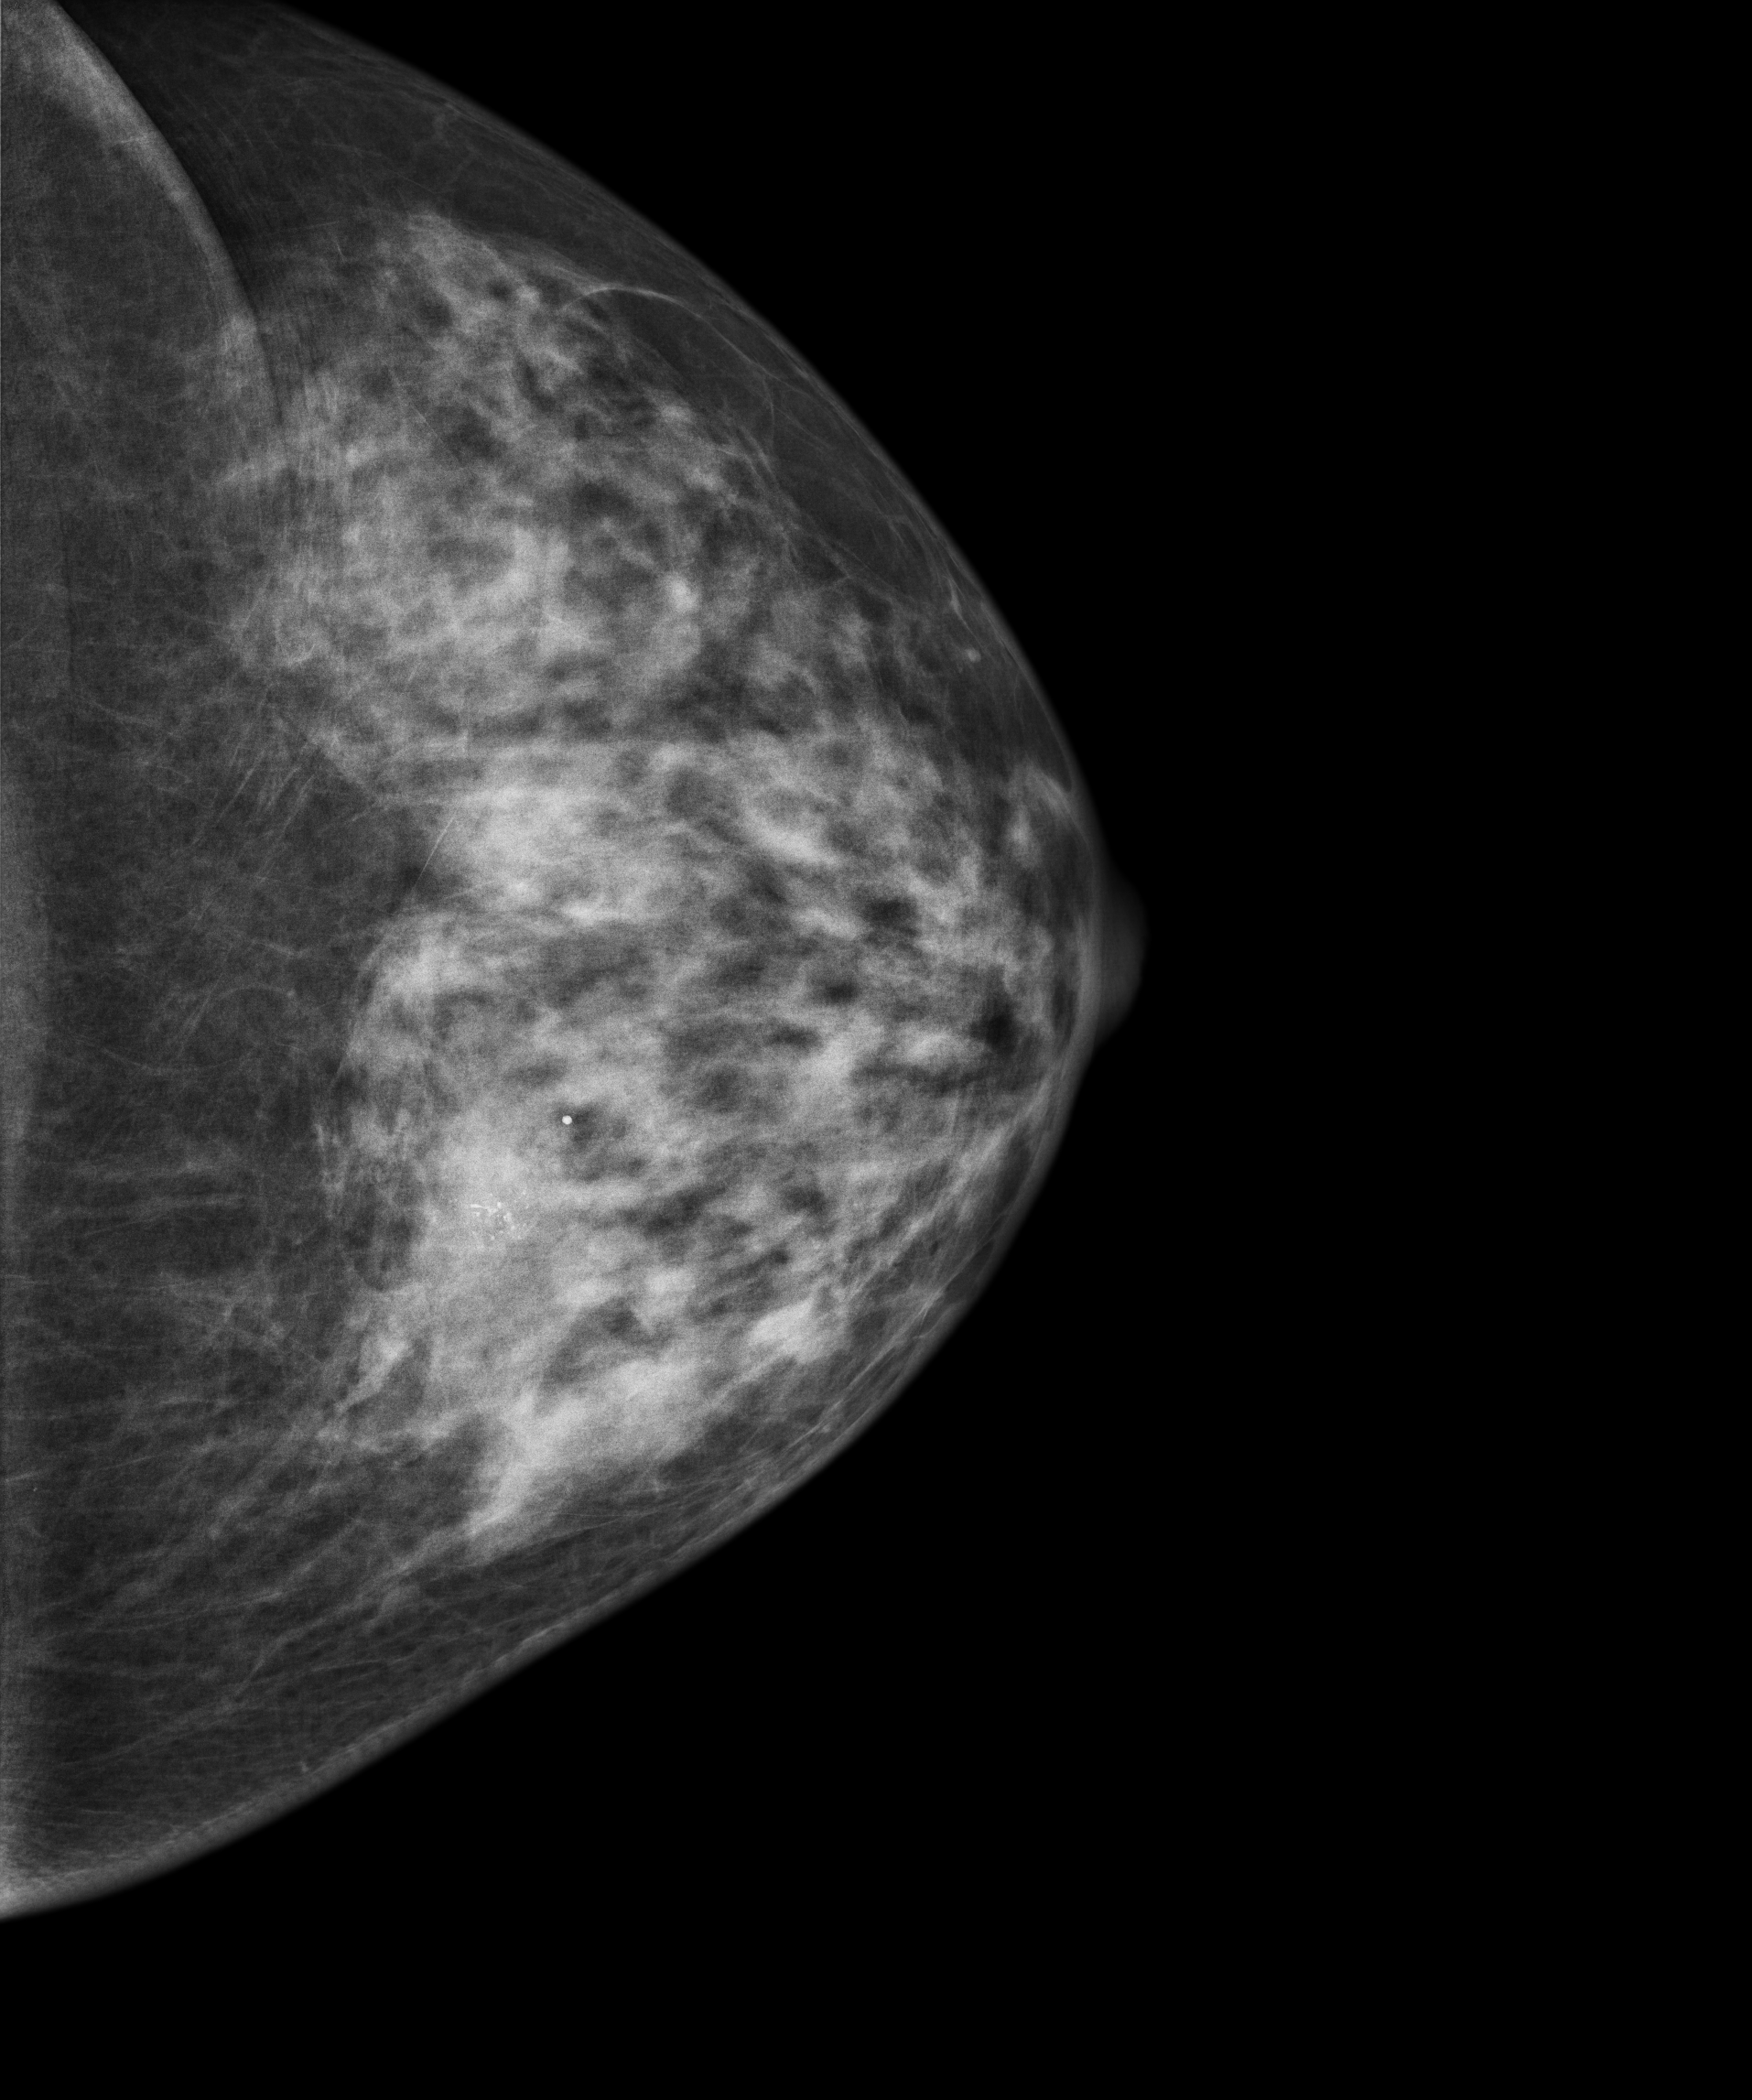
Digital mammography. Left breast, CC projection. 52-year-old patient.
This breast has a mass and calcifications, biopsy-proven malignant.